Digital mammography. Left breast, MLO projection. 72-year-old patient.
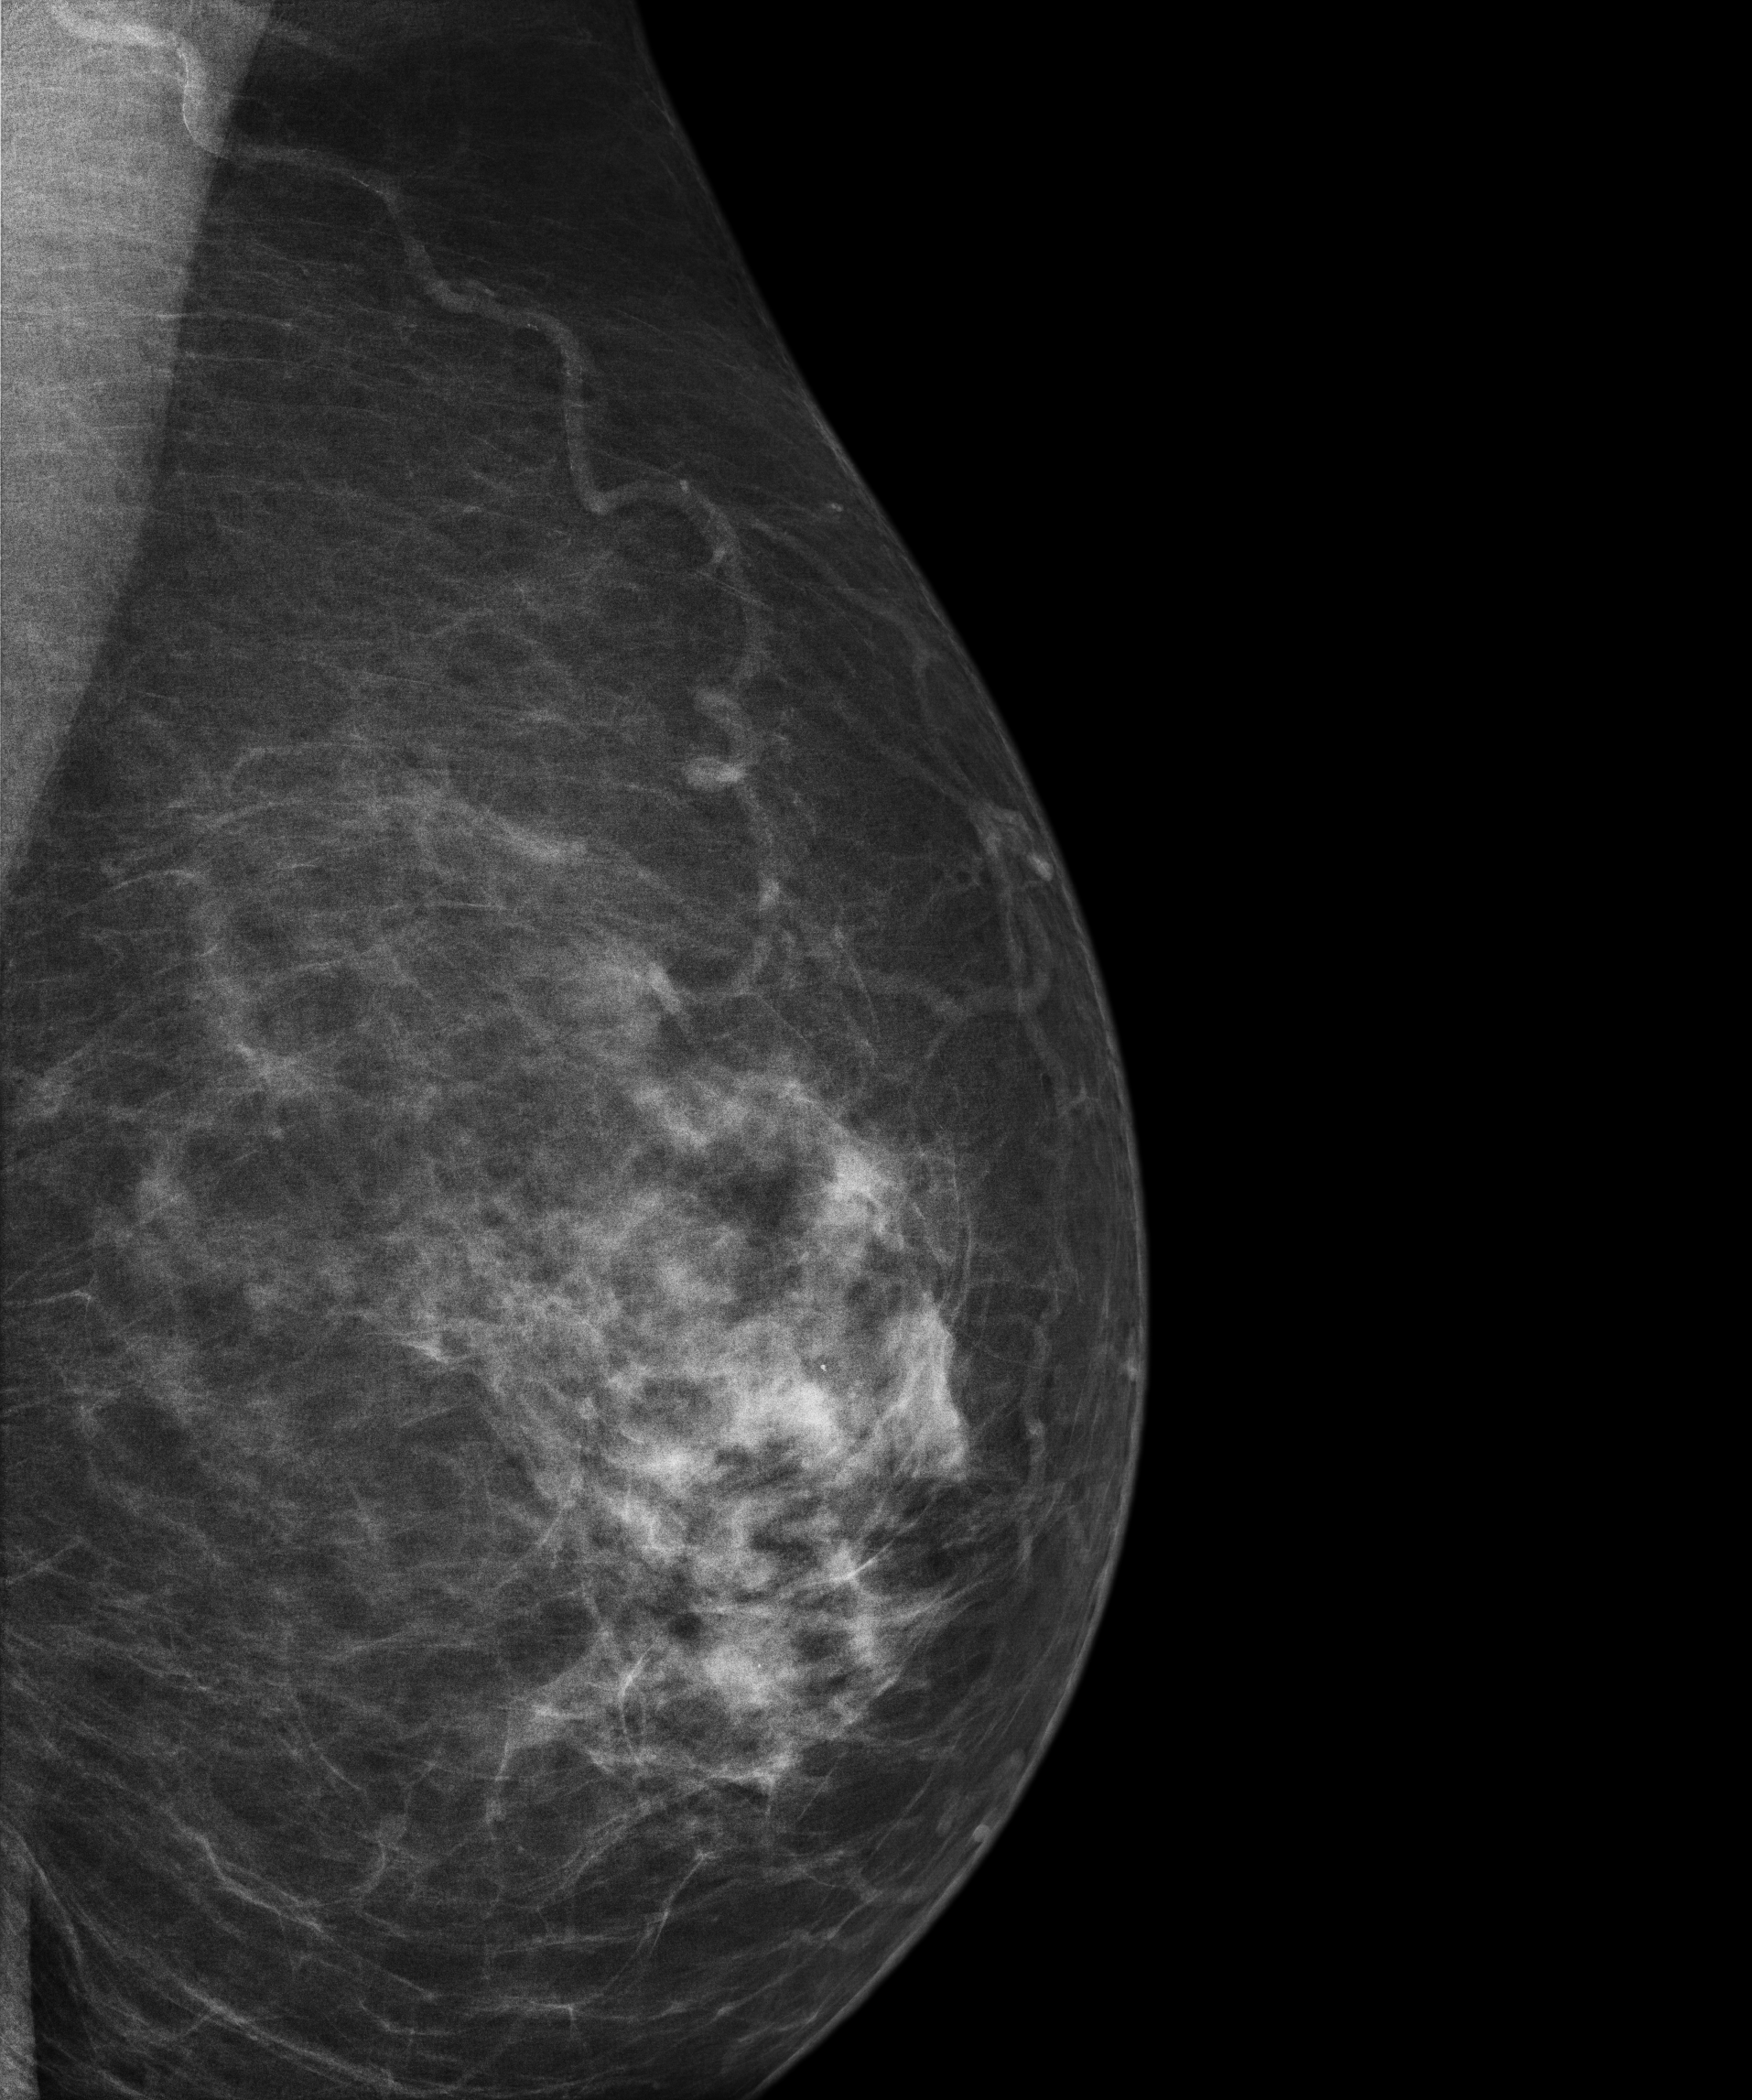
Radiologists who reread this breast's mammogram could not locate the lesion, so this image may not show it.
This breast has a mass, pathology-confirmed malignant. Molecular subtype: luminal B.